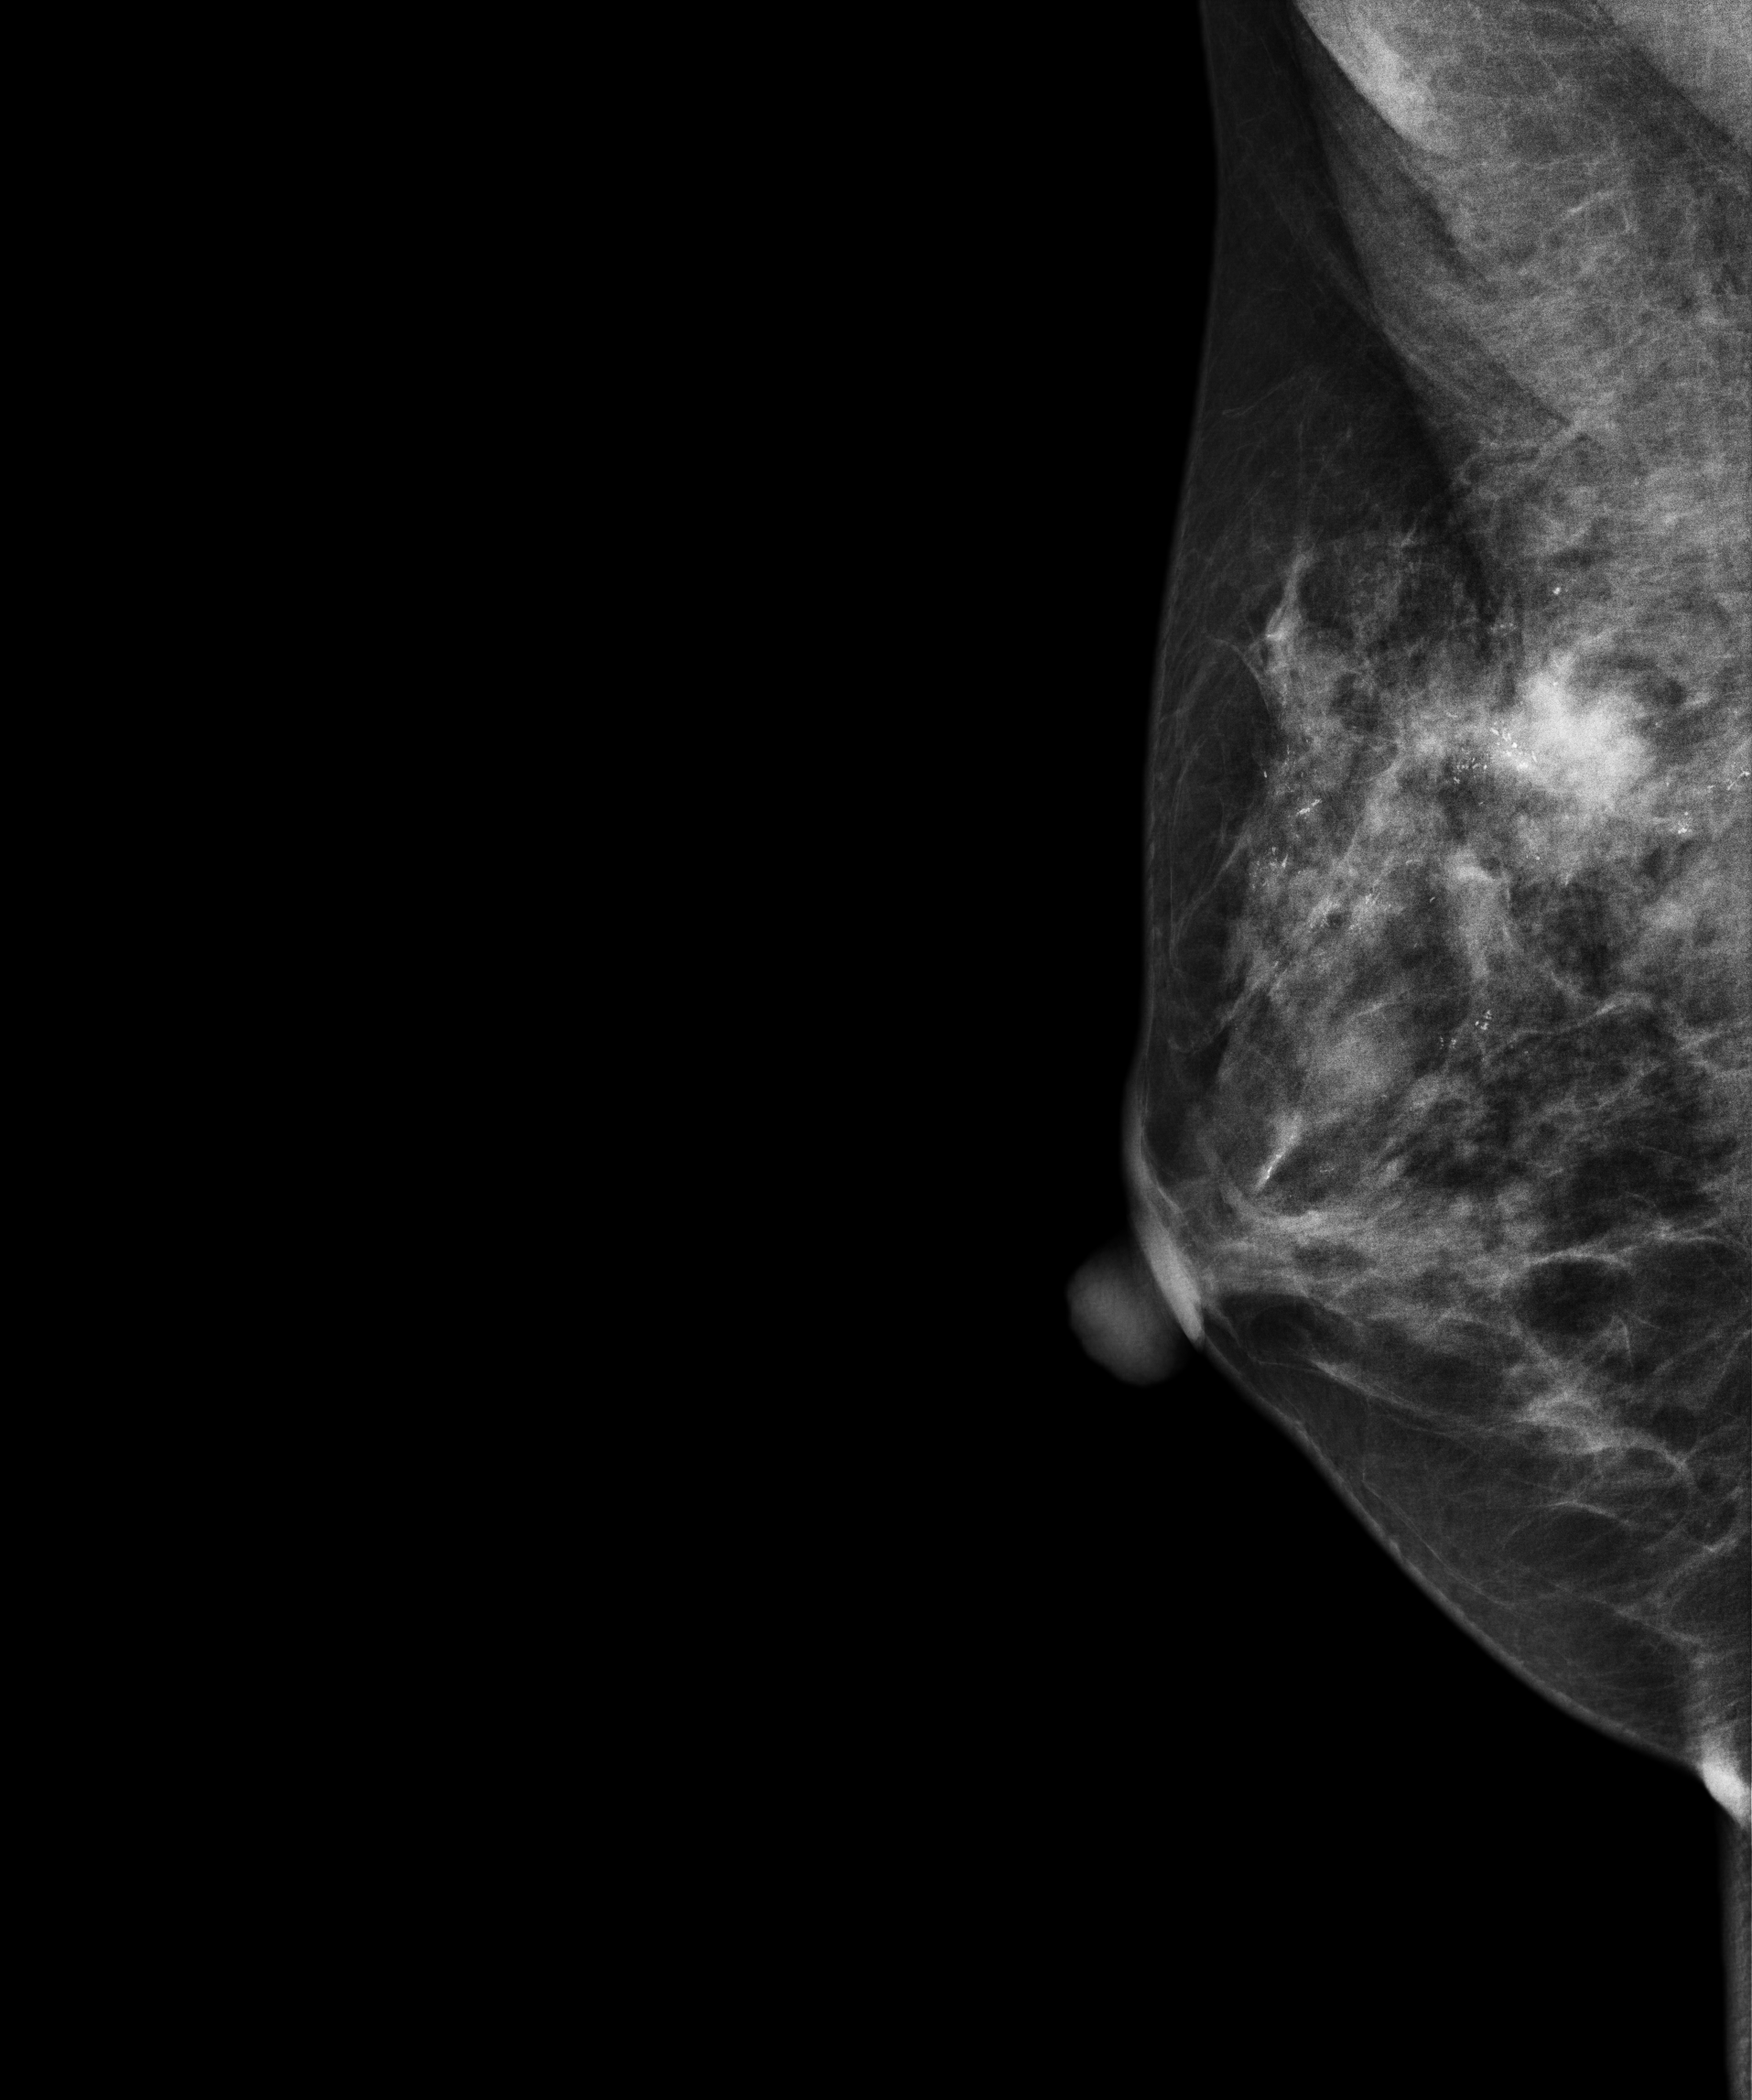
MLO mammogram of the right breast. 51 y/o patient.
This breast has a mass and calcifications, biopsy-confirmed malignant. Molecular subtype: triple-negative.